Mammogram, right breast, CC view. Patient age 45.
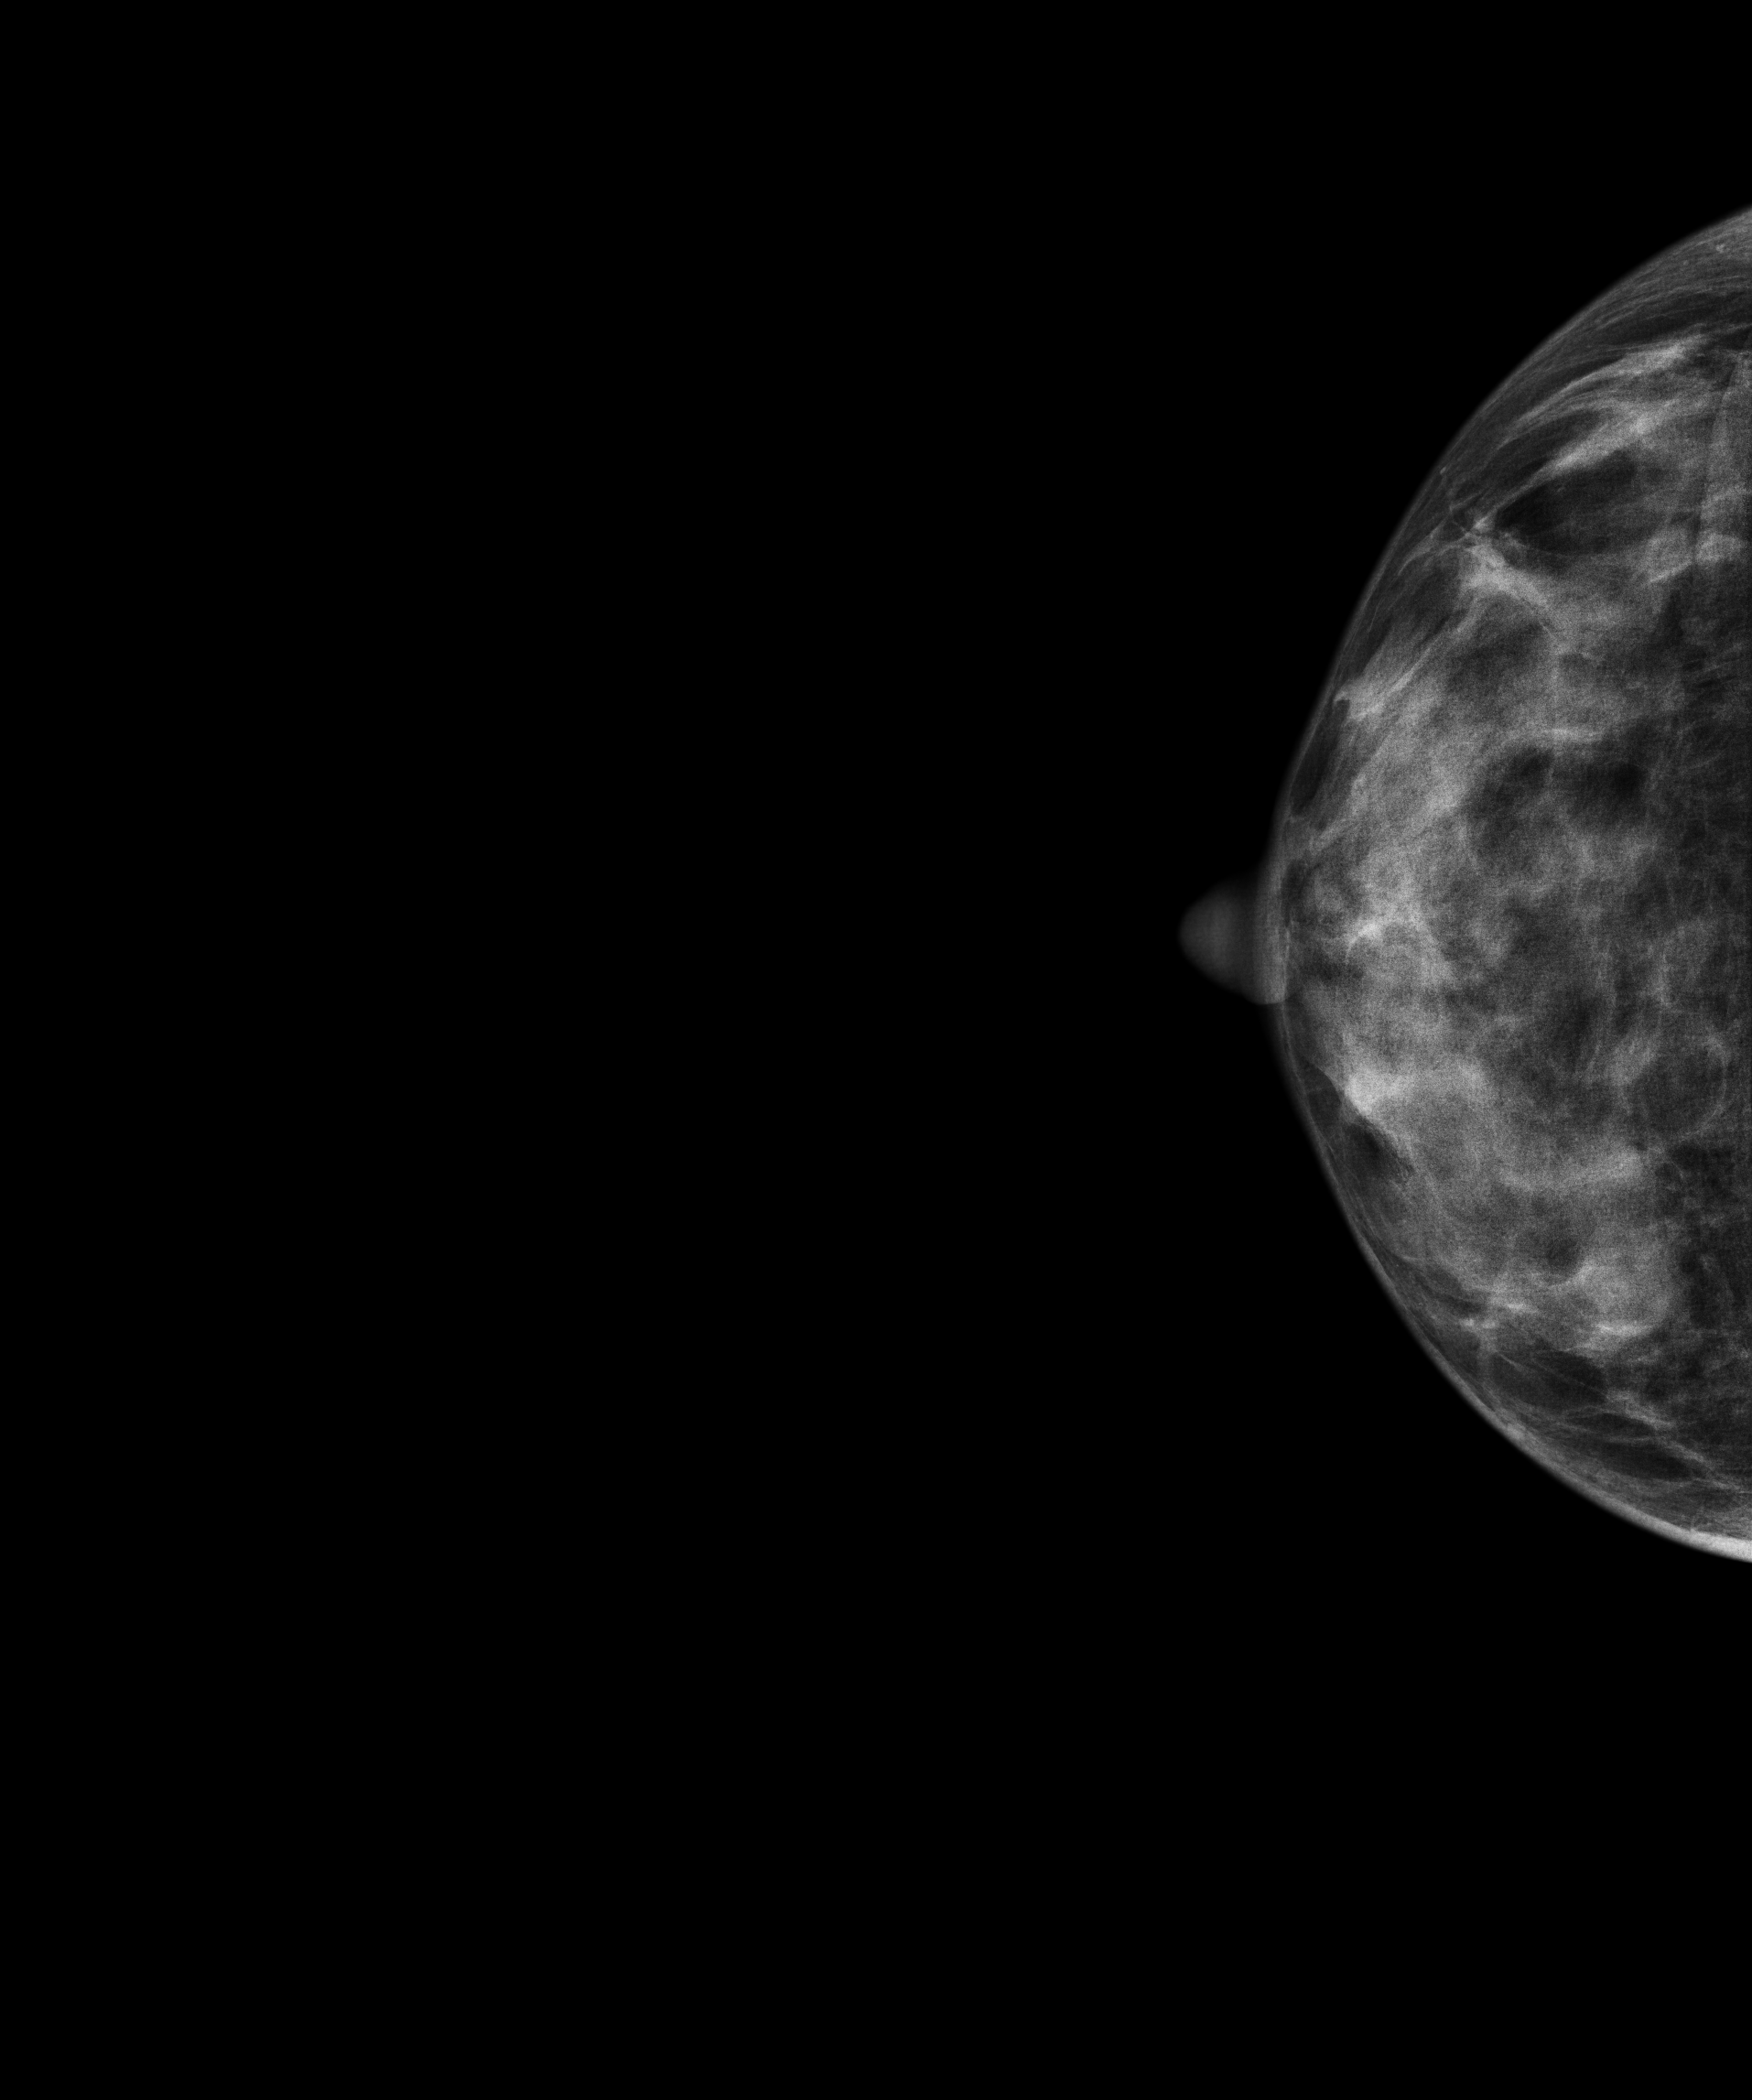
Contralateral breast — no documented abnormality on this side.